Digital mammography. Right breast, medio-lateral oblique projection. 35 y/o patient.
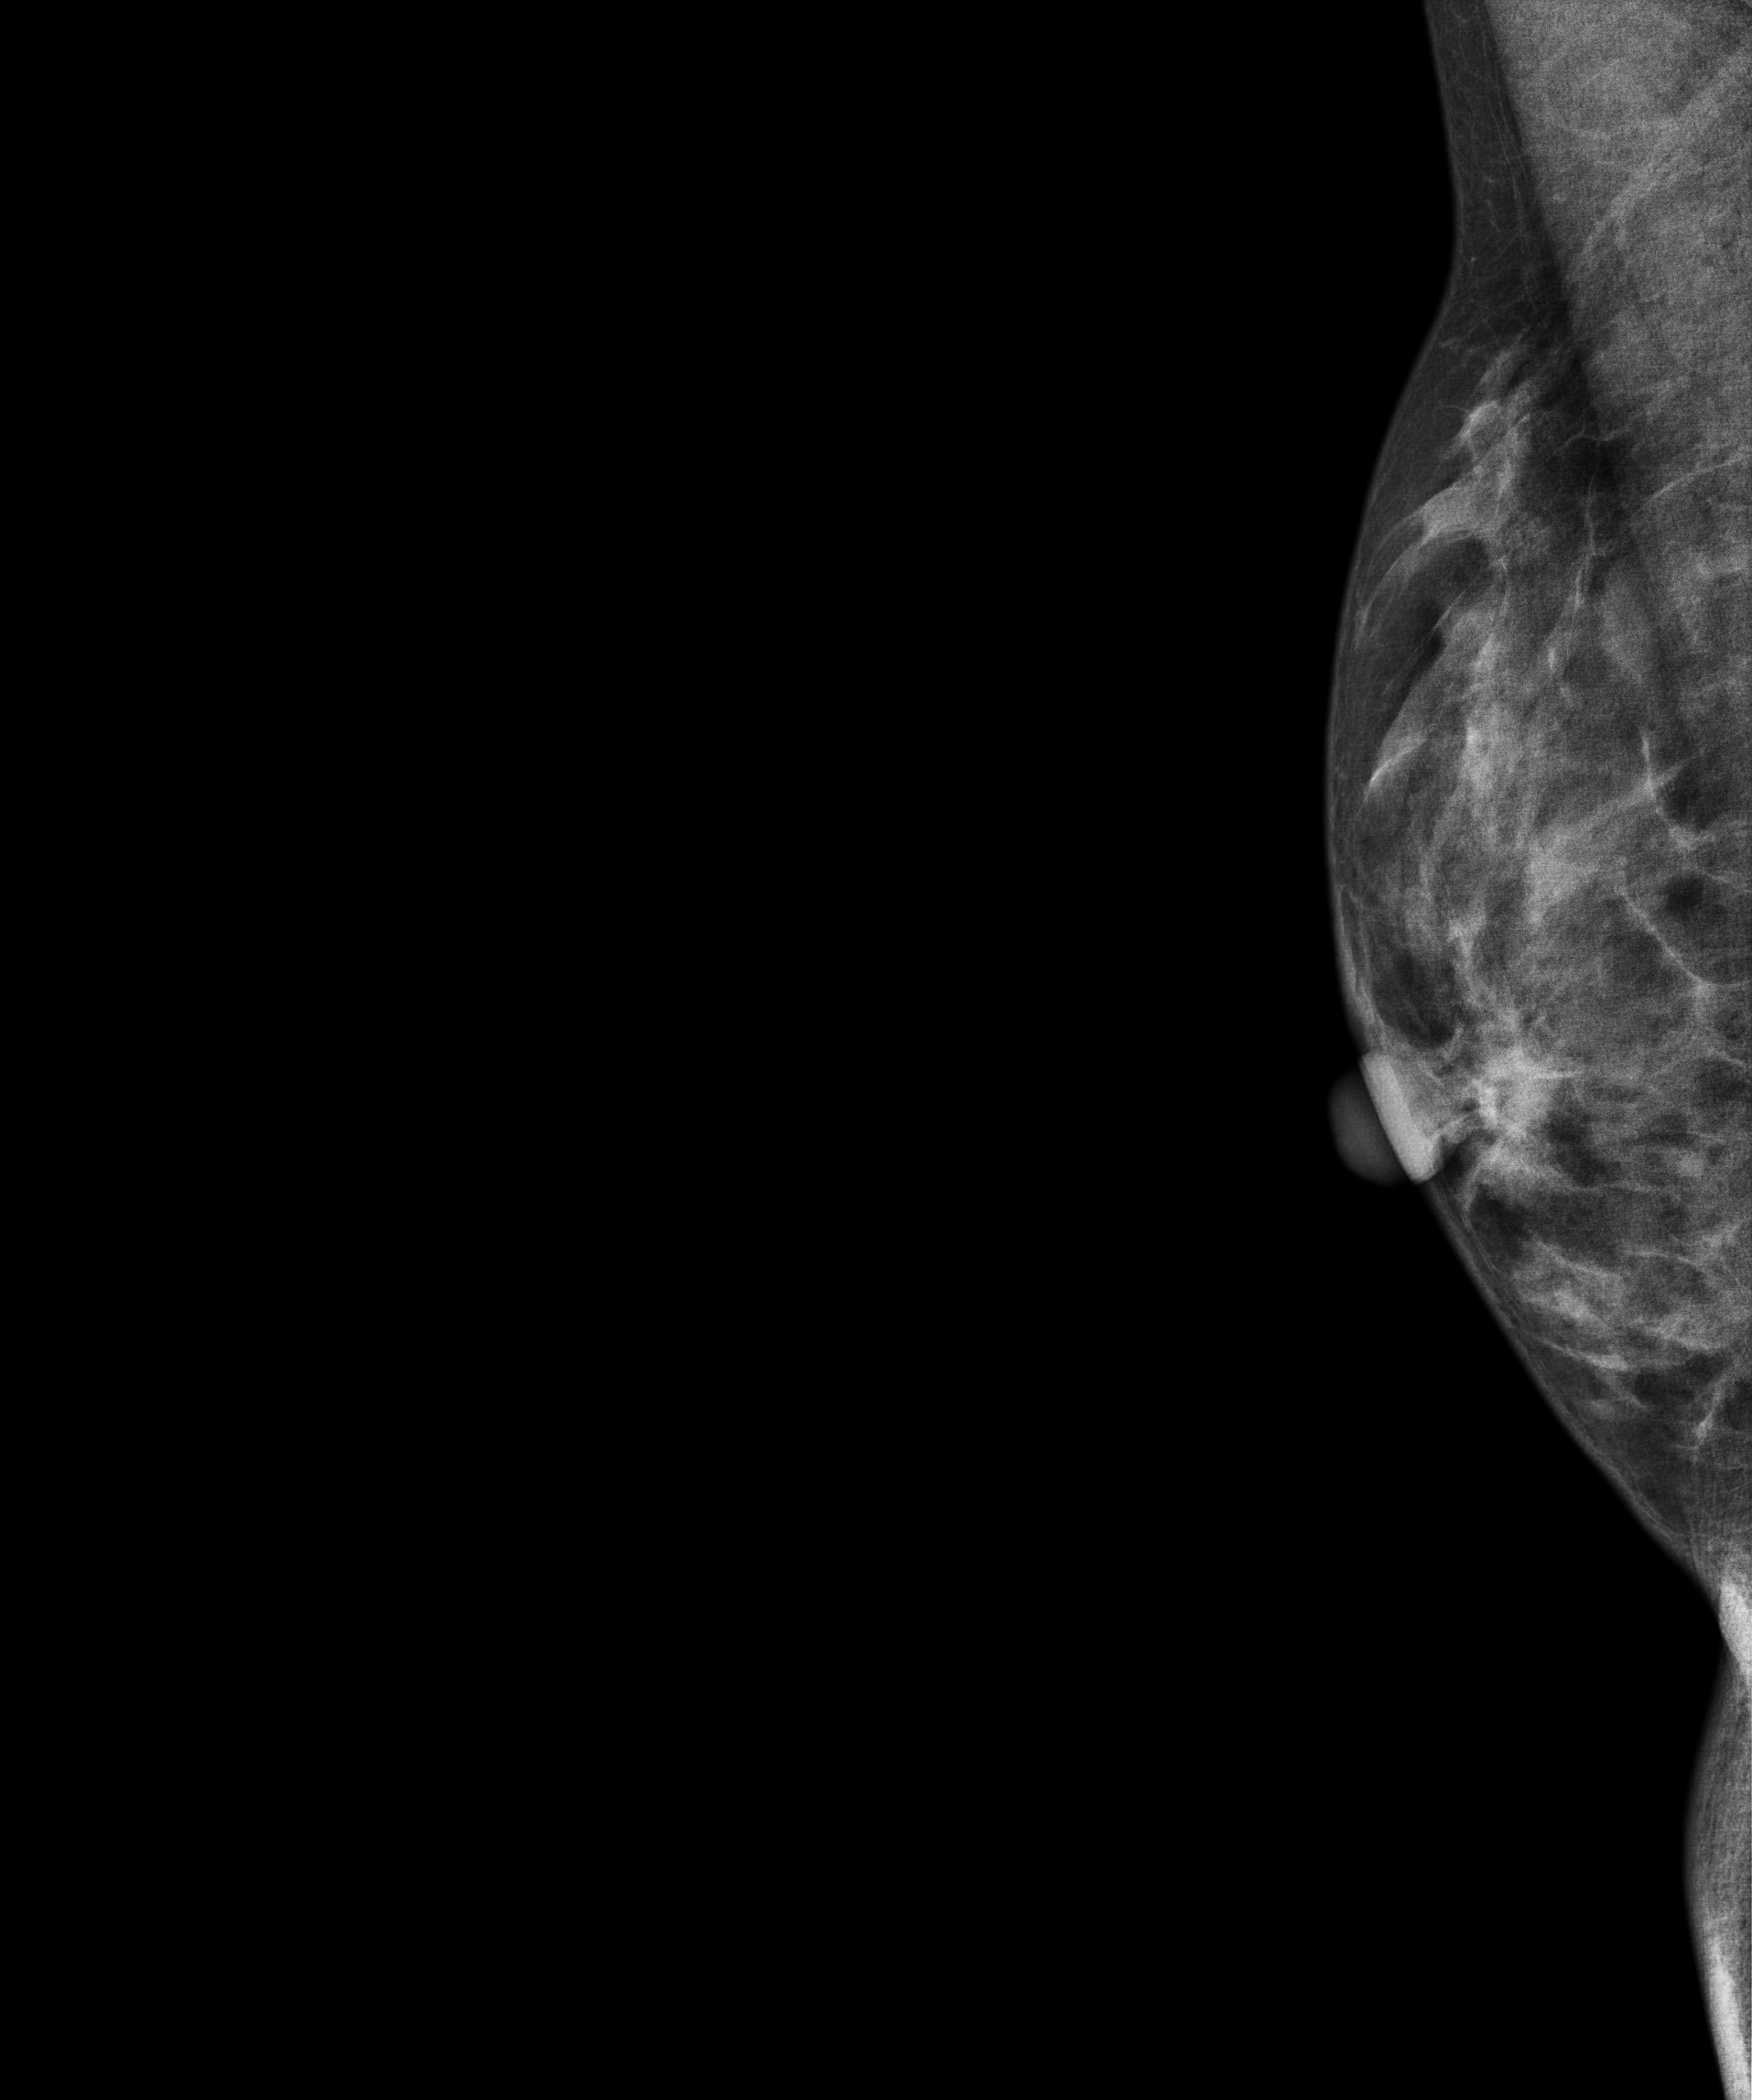
This breast has a mass, biopsy-confirmed malignant. Molecular subtype: luminal A.